Cranio-caudal mammogram of the left breast. 55 y/o patient.
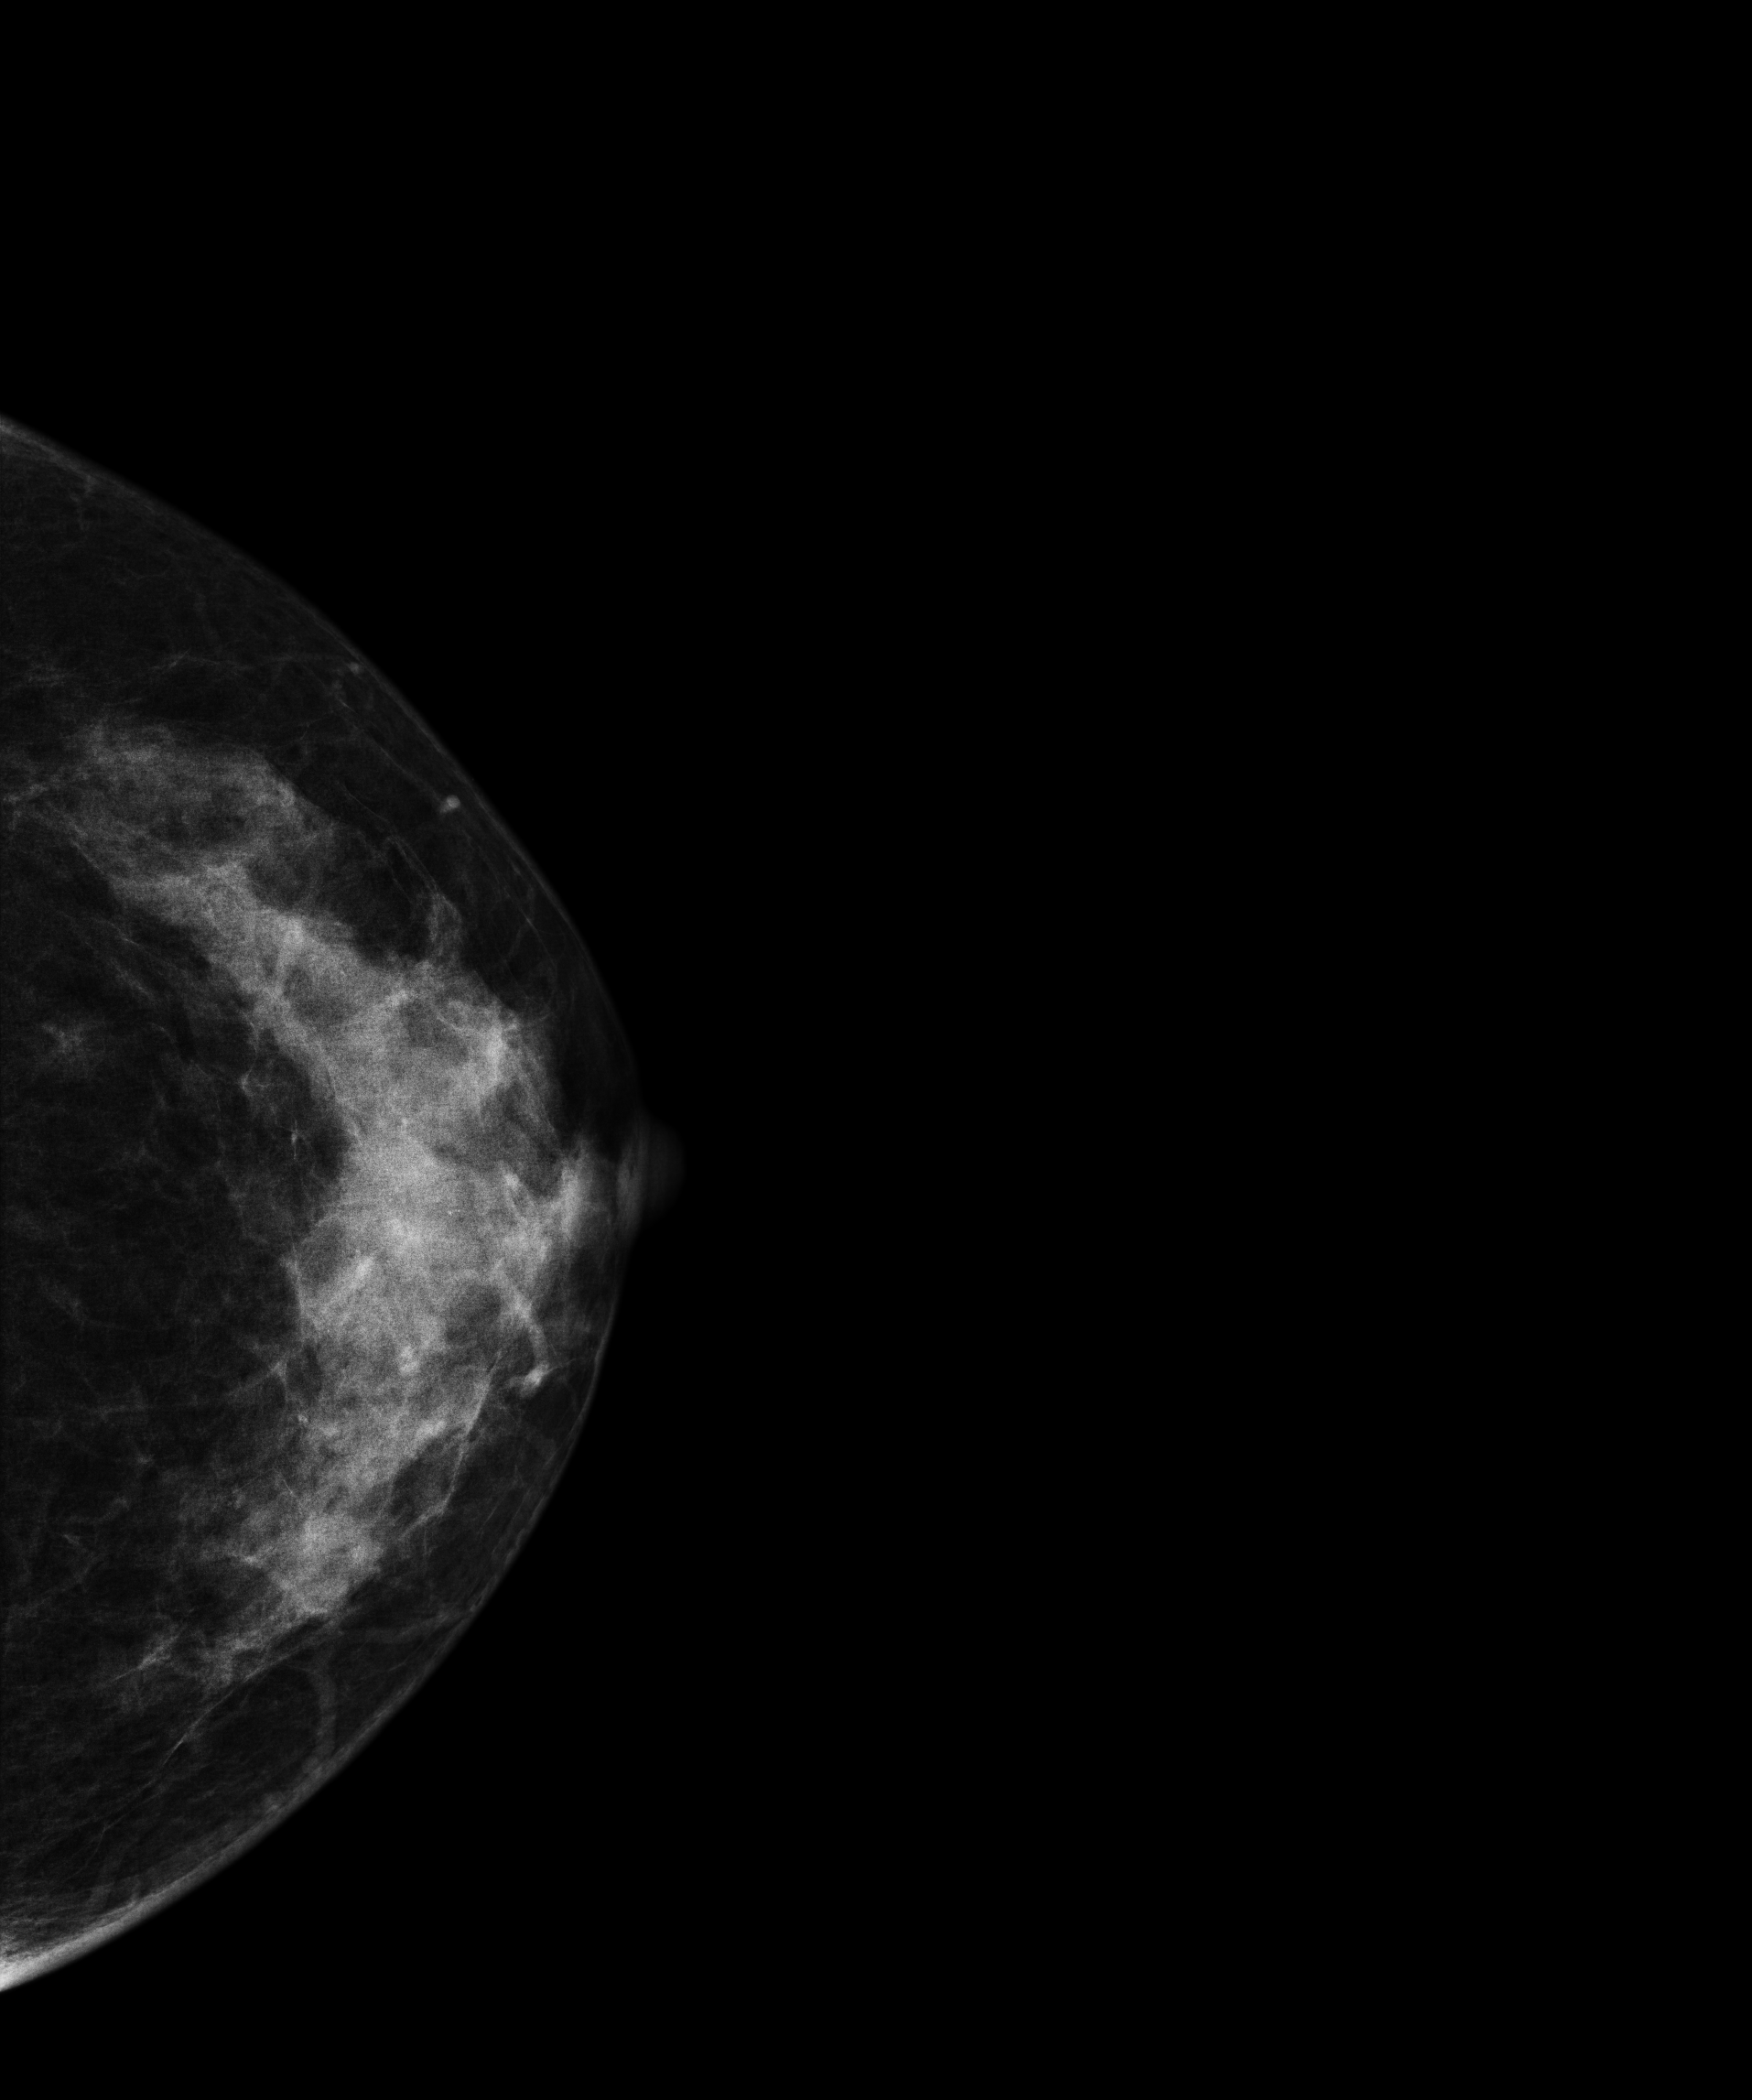
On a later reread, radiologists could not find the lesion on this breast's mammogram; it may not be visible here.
This breast has a mass and calcifications, histologically confirmed malignant. Molecular subtype: luminal A.